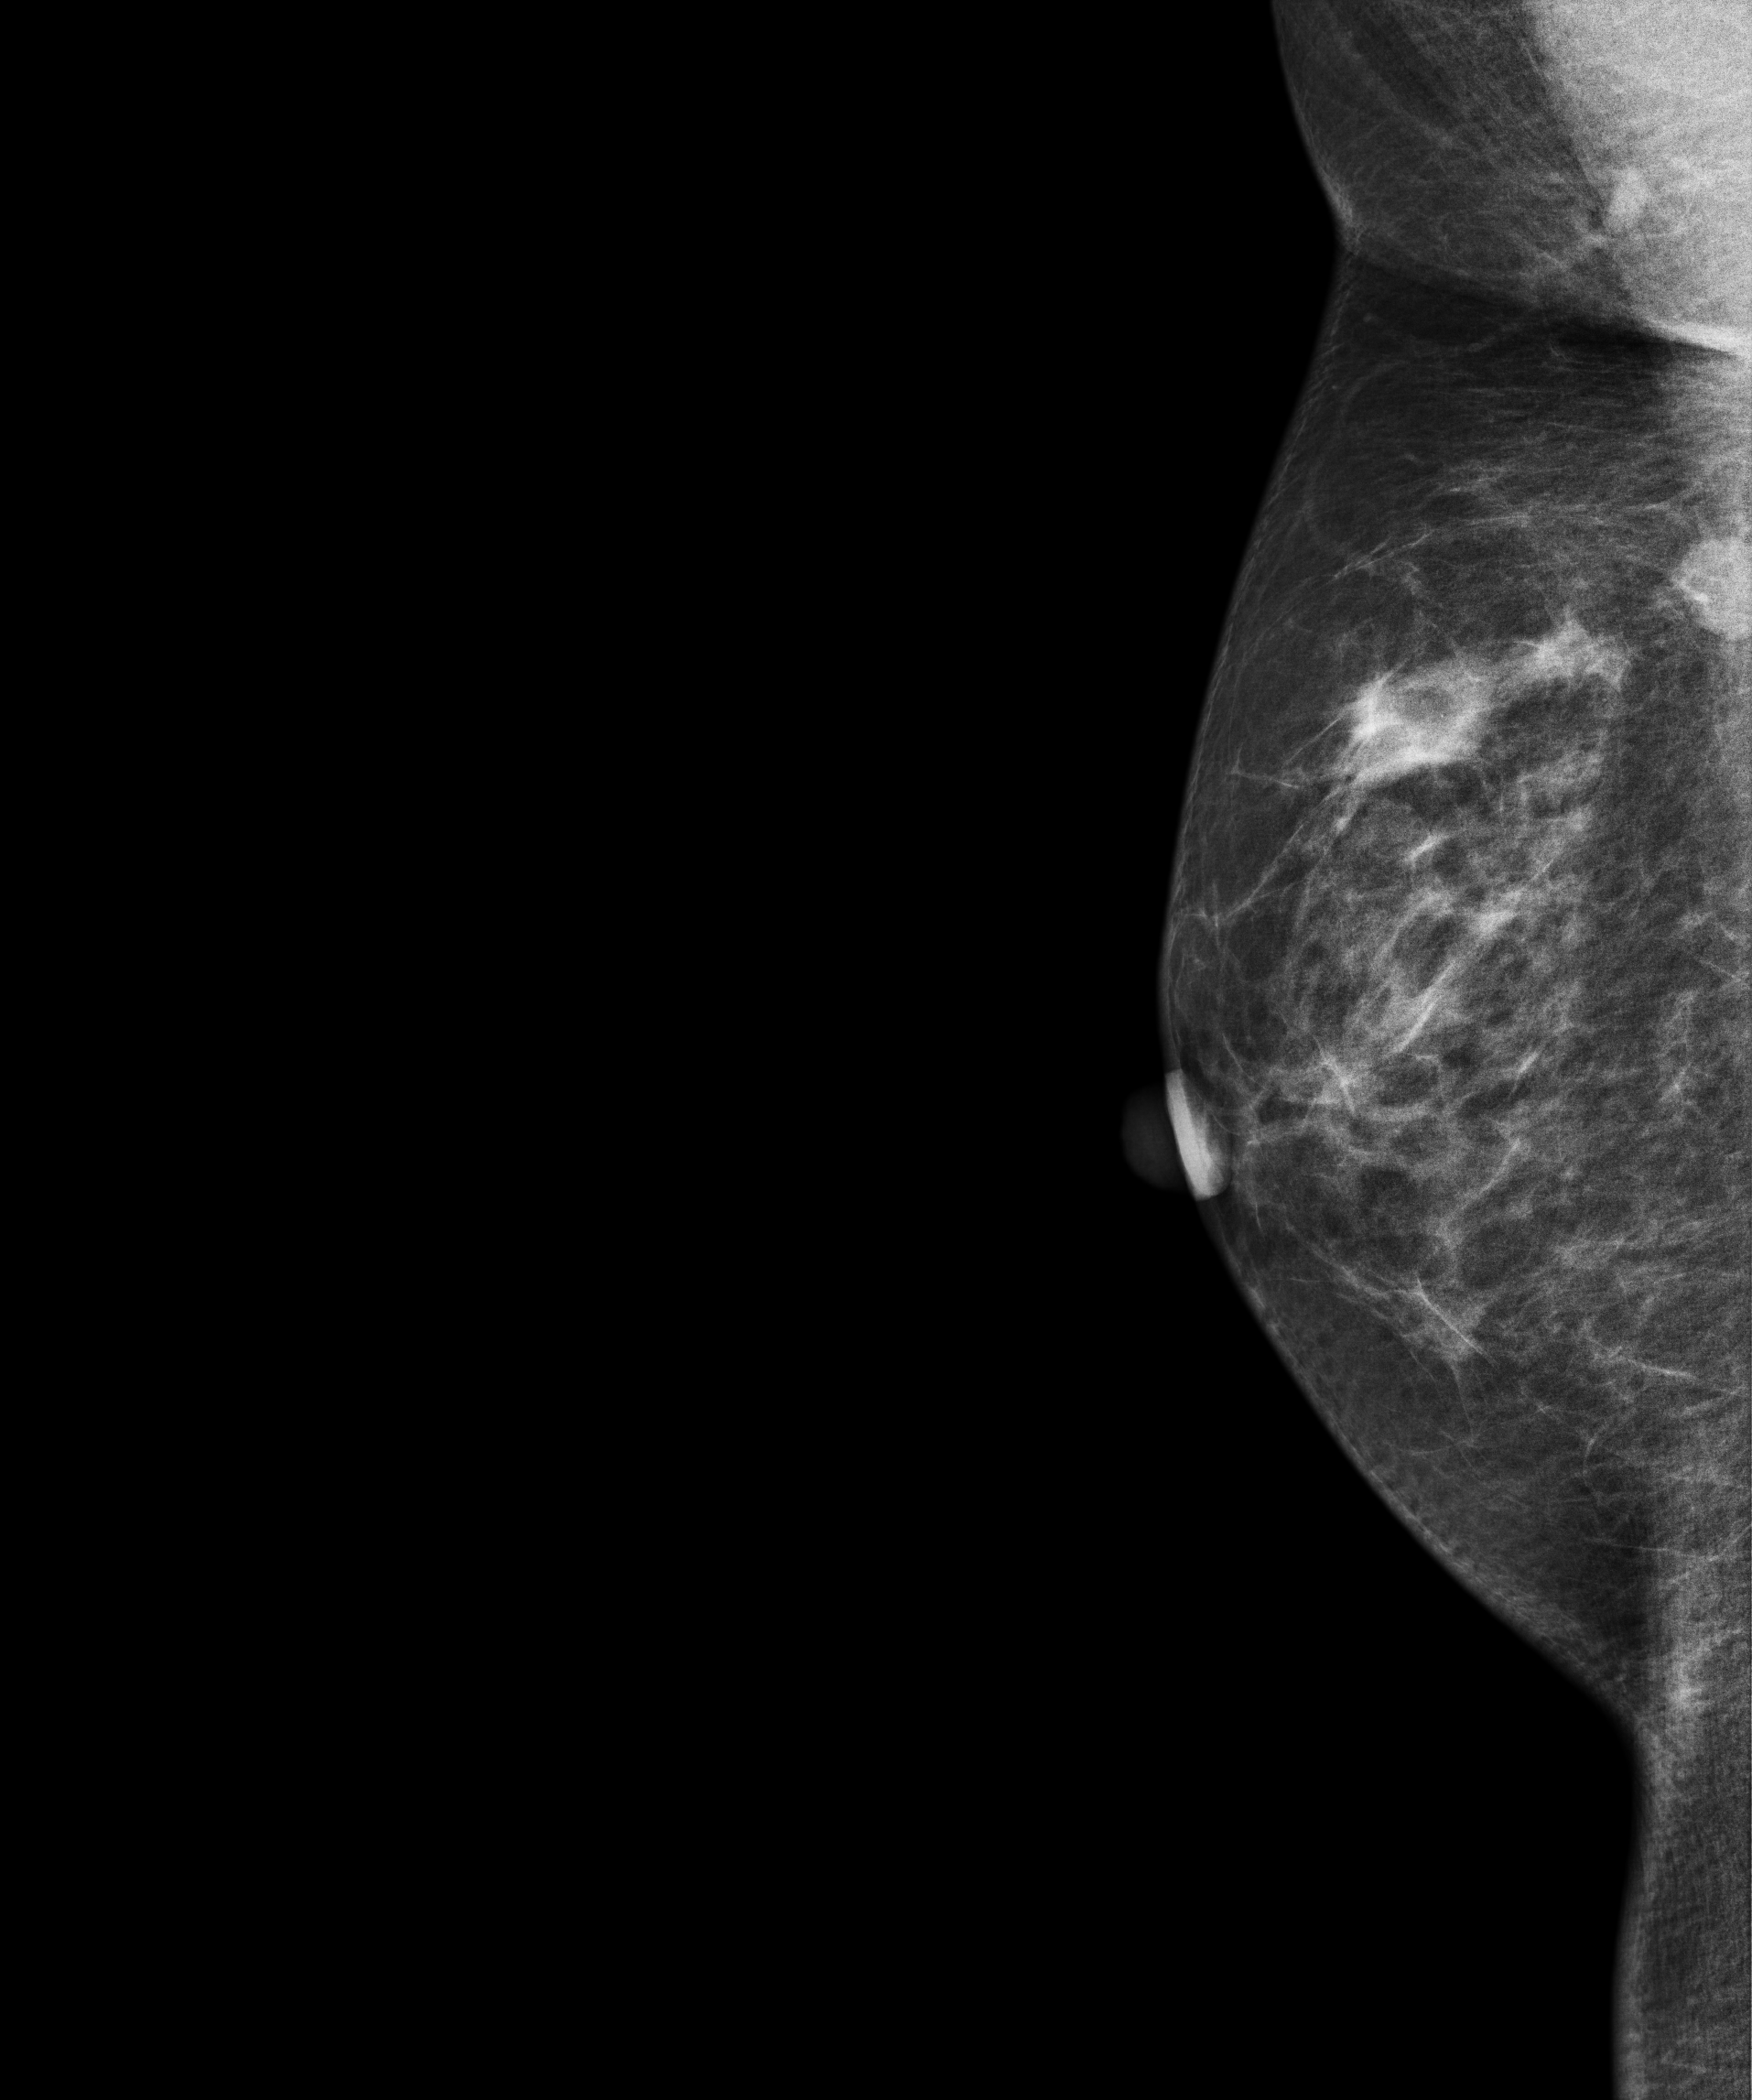
Digital mammography. Right breast, MLO projection. Patient age 57.
This breast has a mass, pathology-confirmed malignant. Molecular subtype: luminal B.